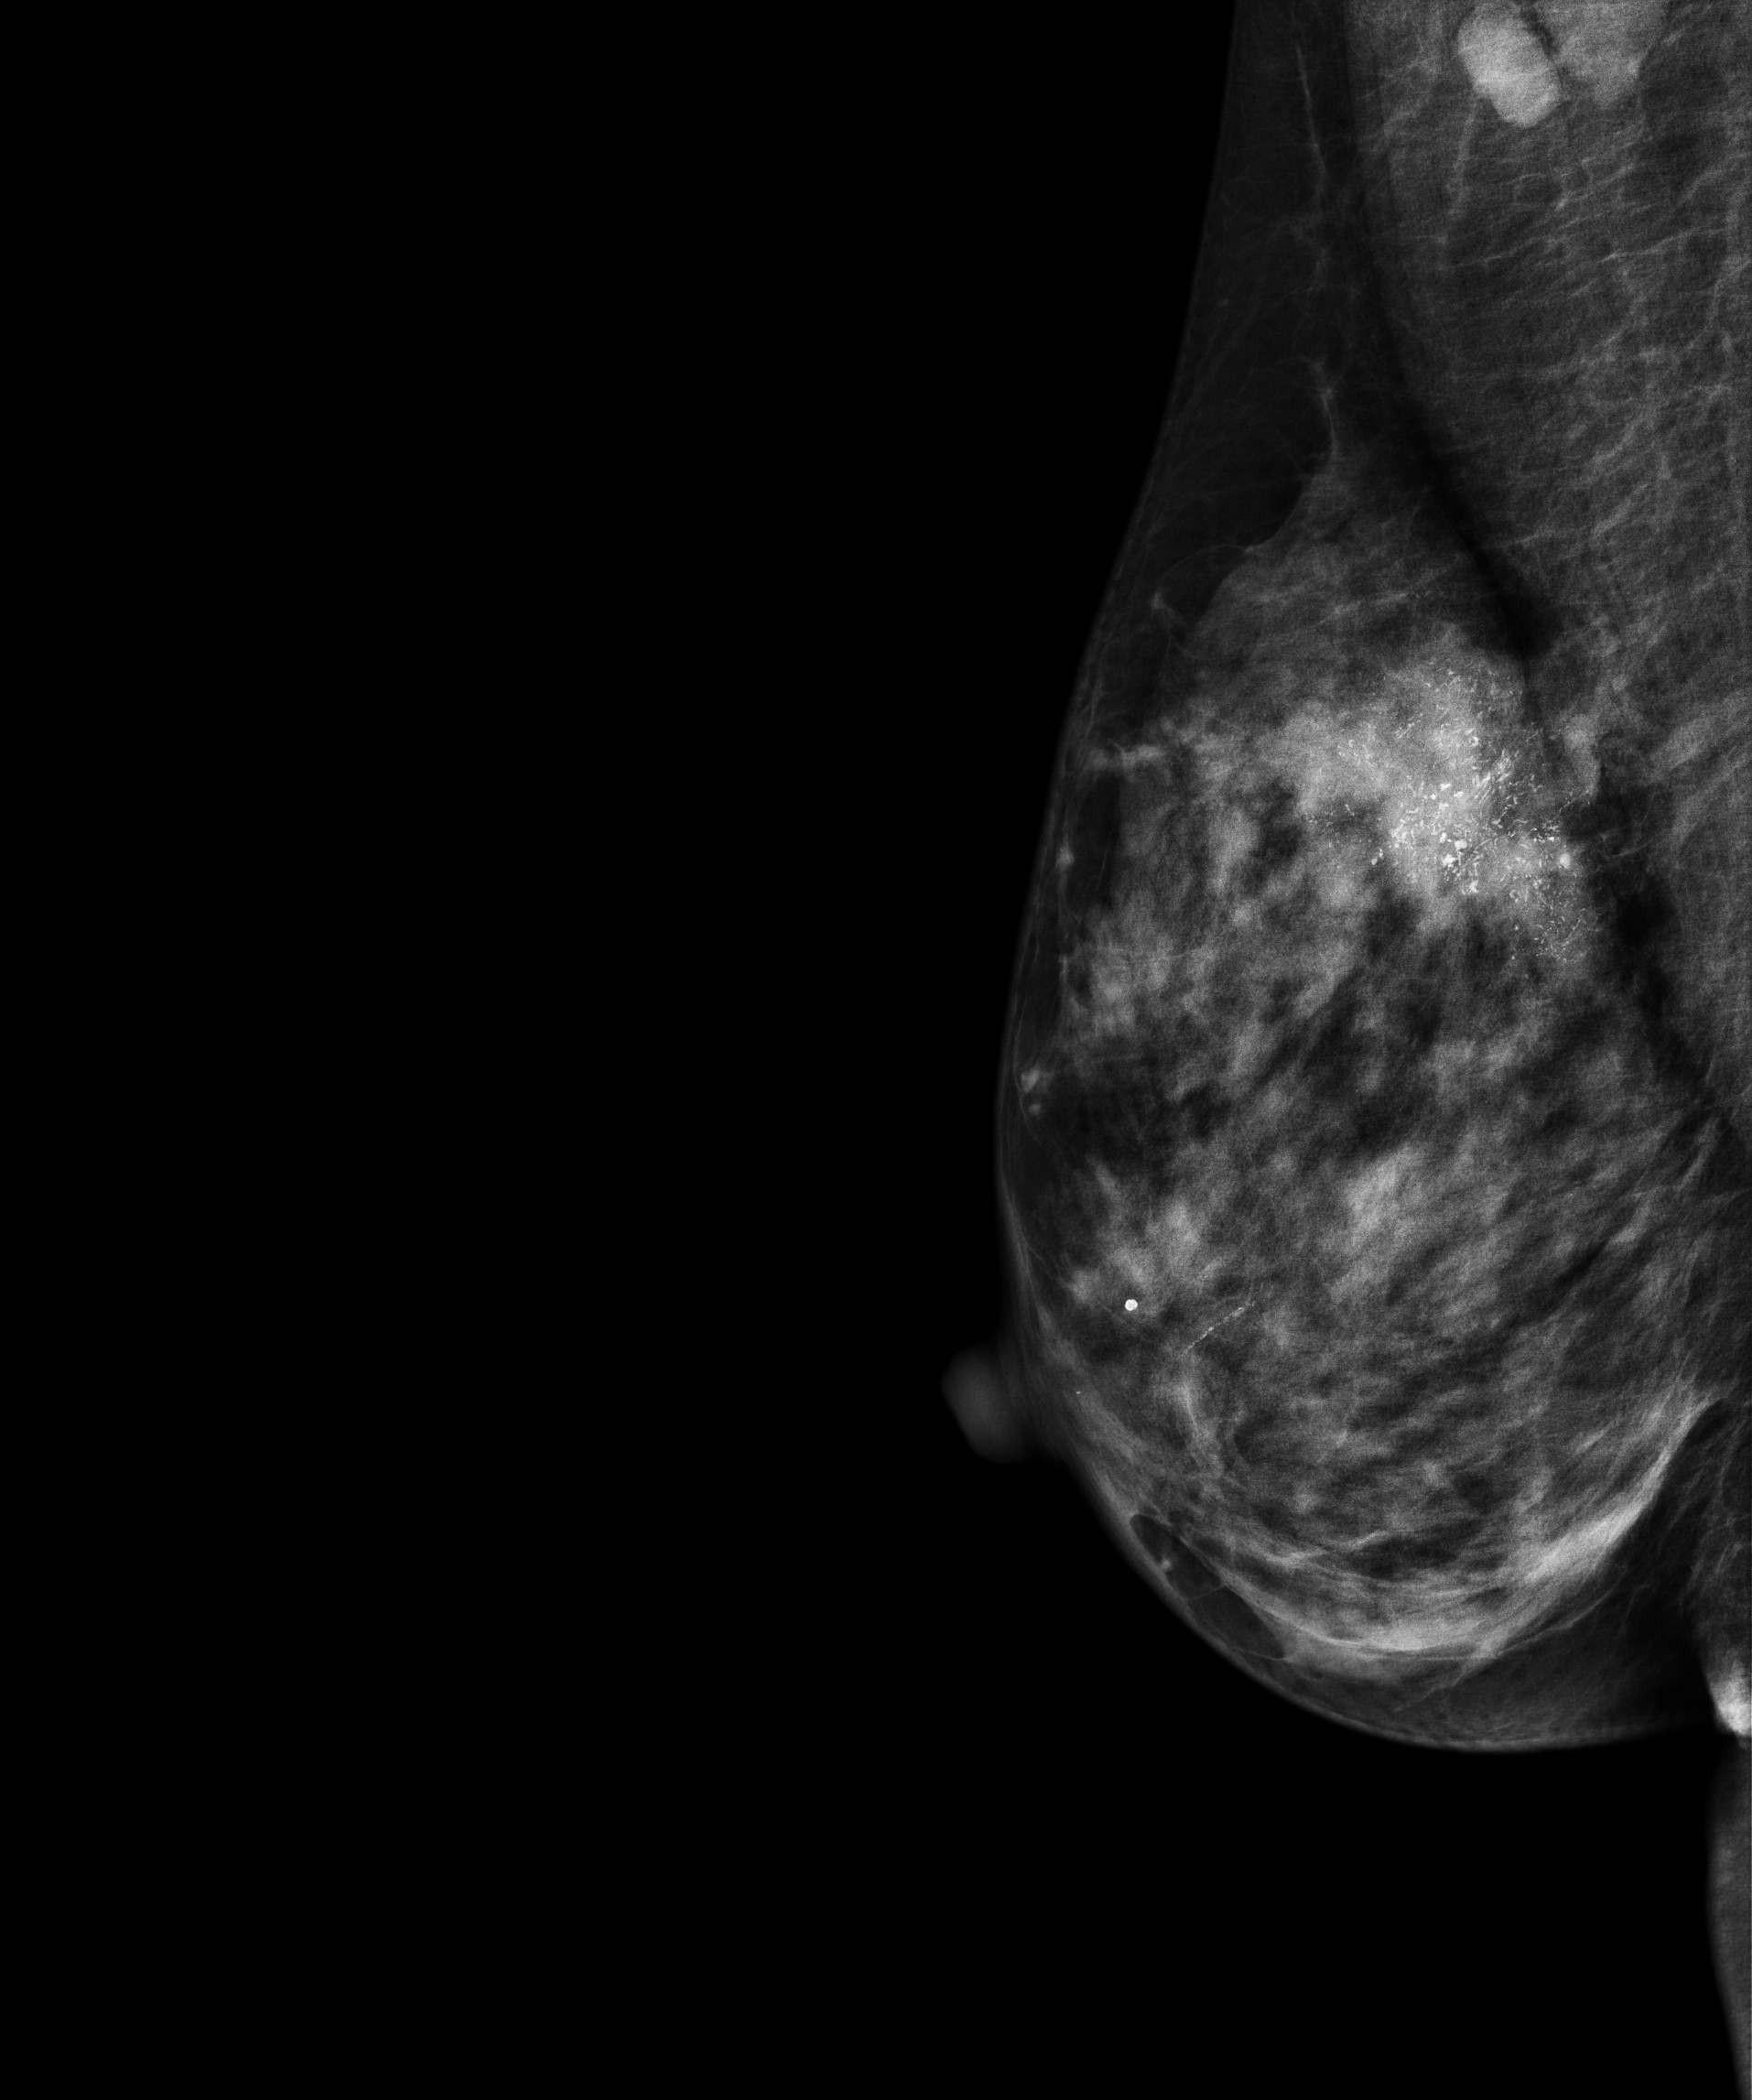
Right-breast mammogram, medio-lateral oblique. 53 y/o patient.
This breast has a mass and calcifications, biopsy-proven malignant. Molecular subtype: luminal A.